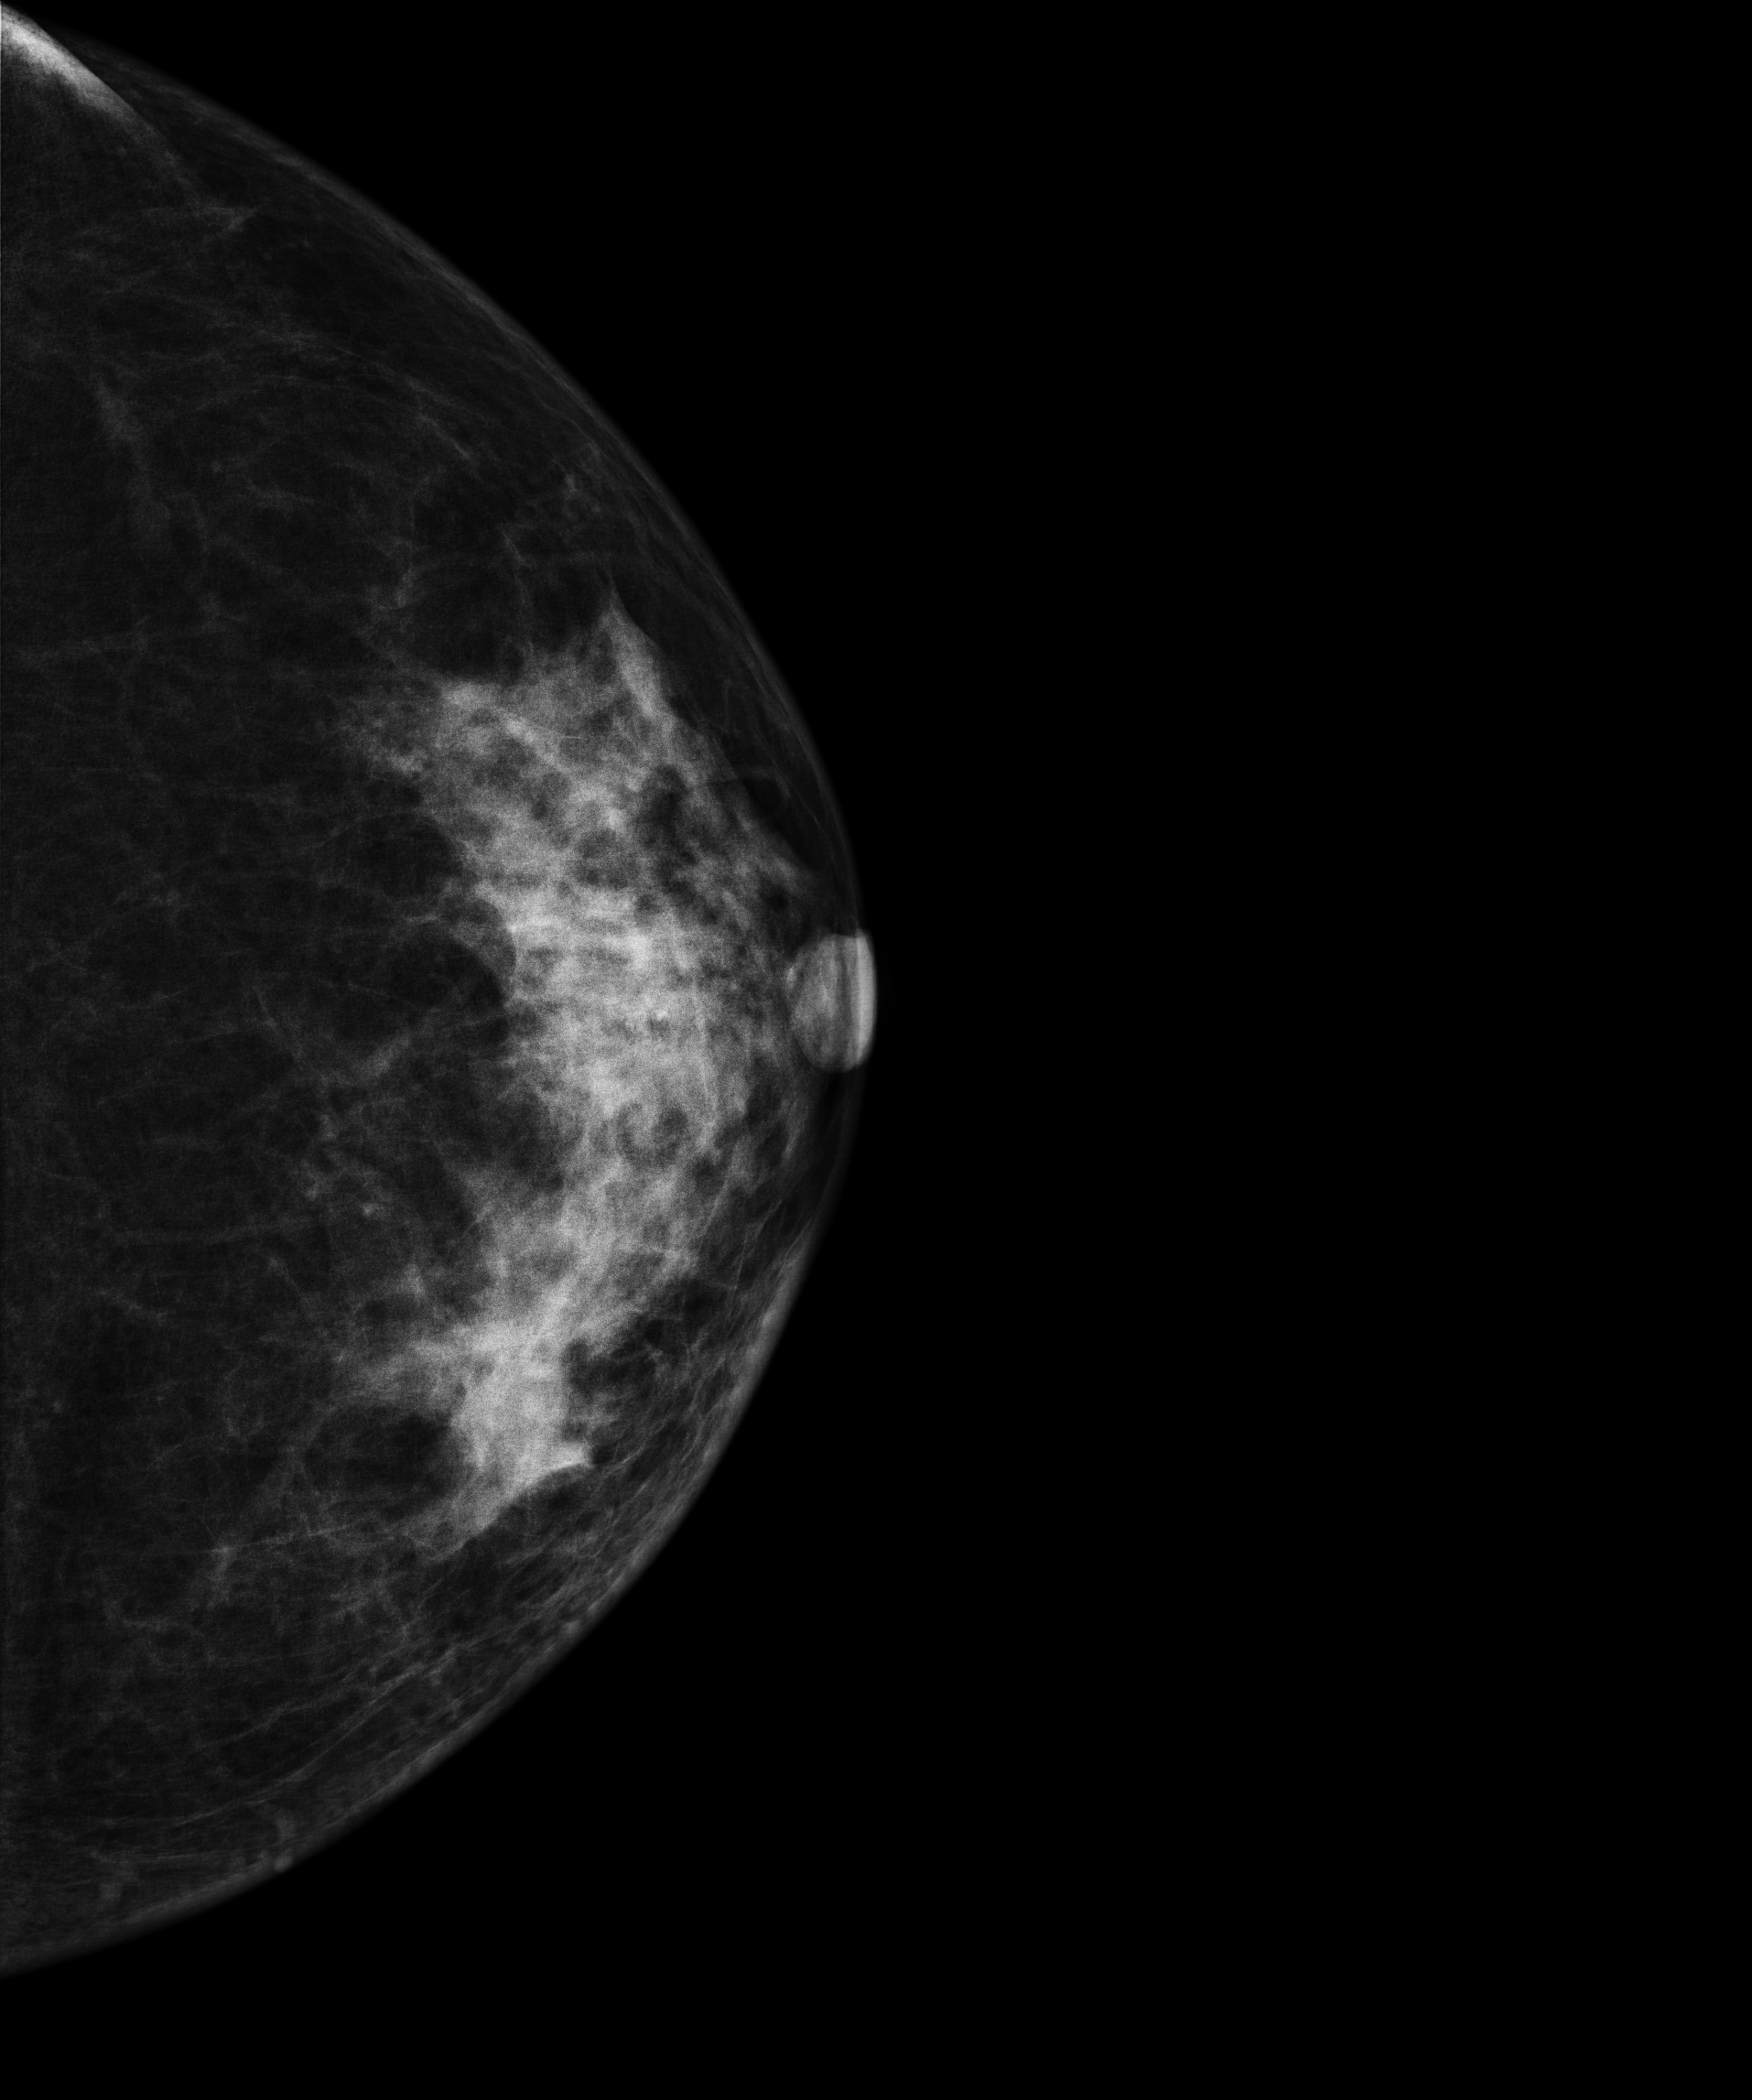
CC mammogram of the left breast. 43-year-old patient.
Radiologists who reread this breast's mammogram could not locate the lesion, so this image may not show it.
This breast has a mass, biopsy-proven malignant. Molecular subtype: triple-negative.